Digital mammography. Right breast, MLO projection. 40-year-old patient.
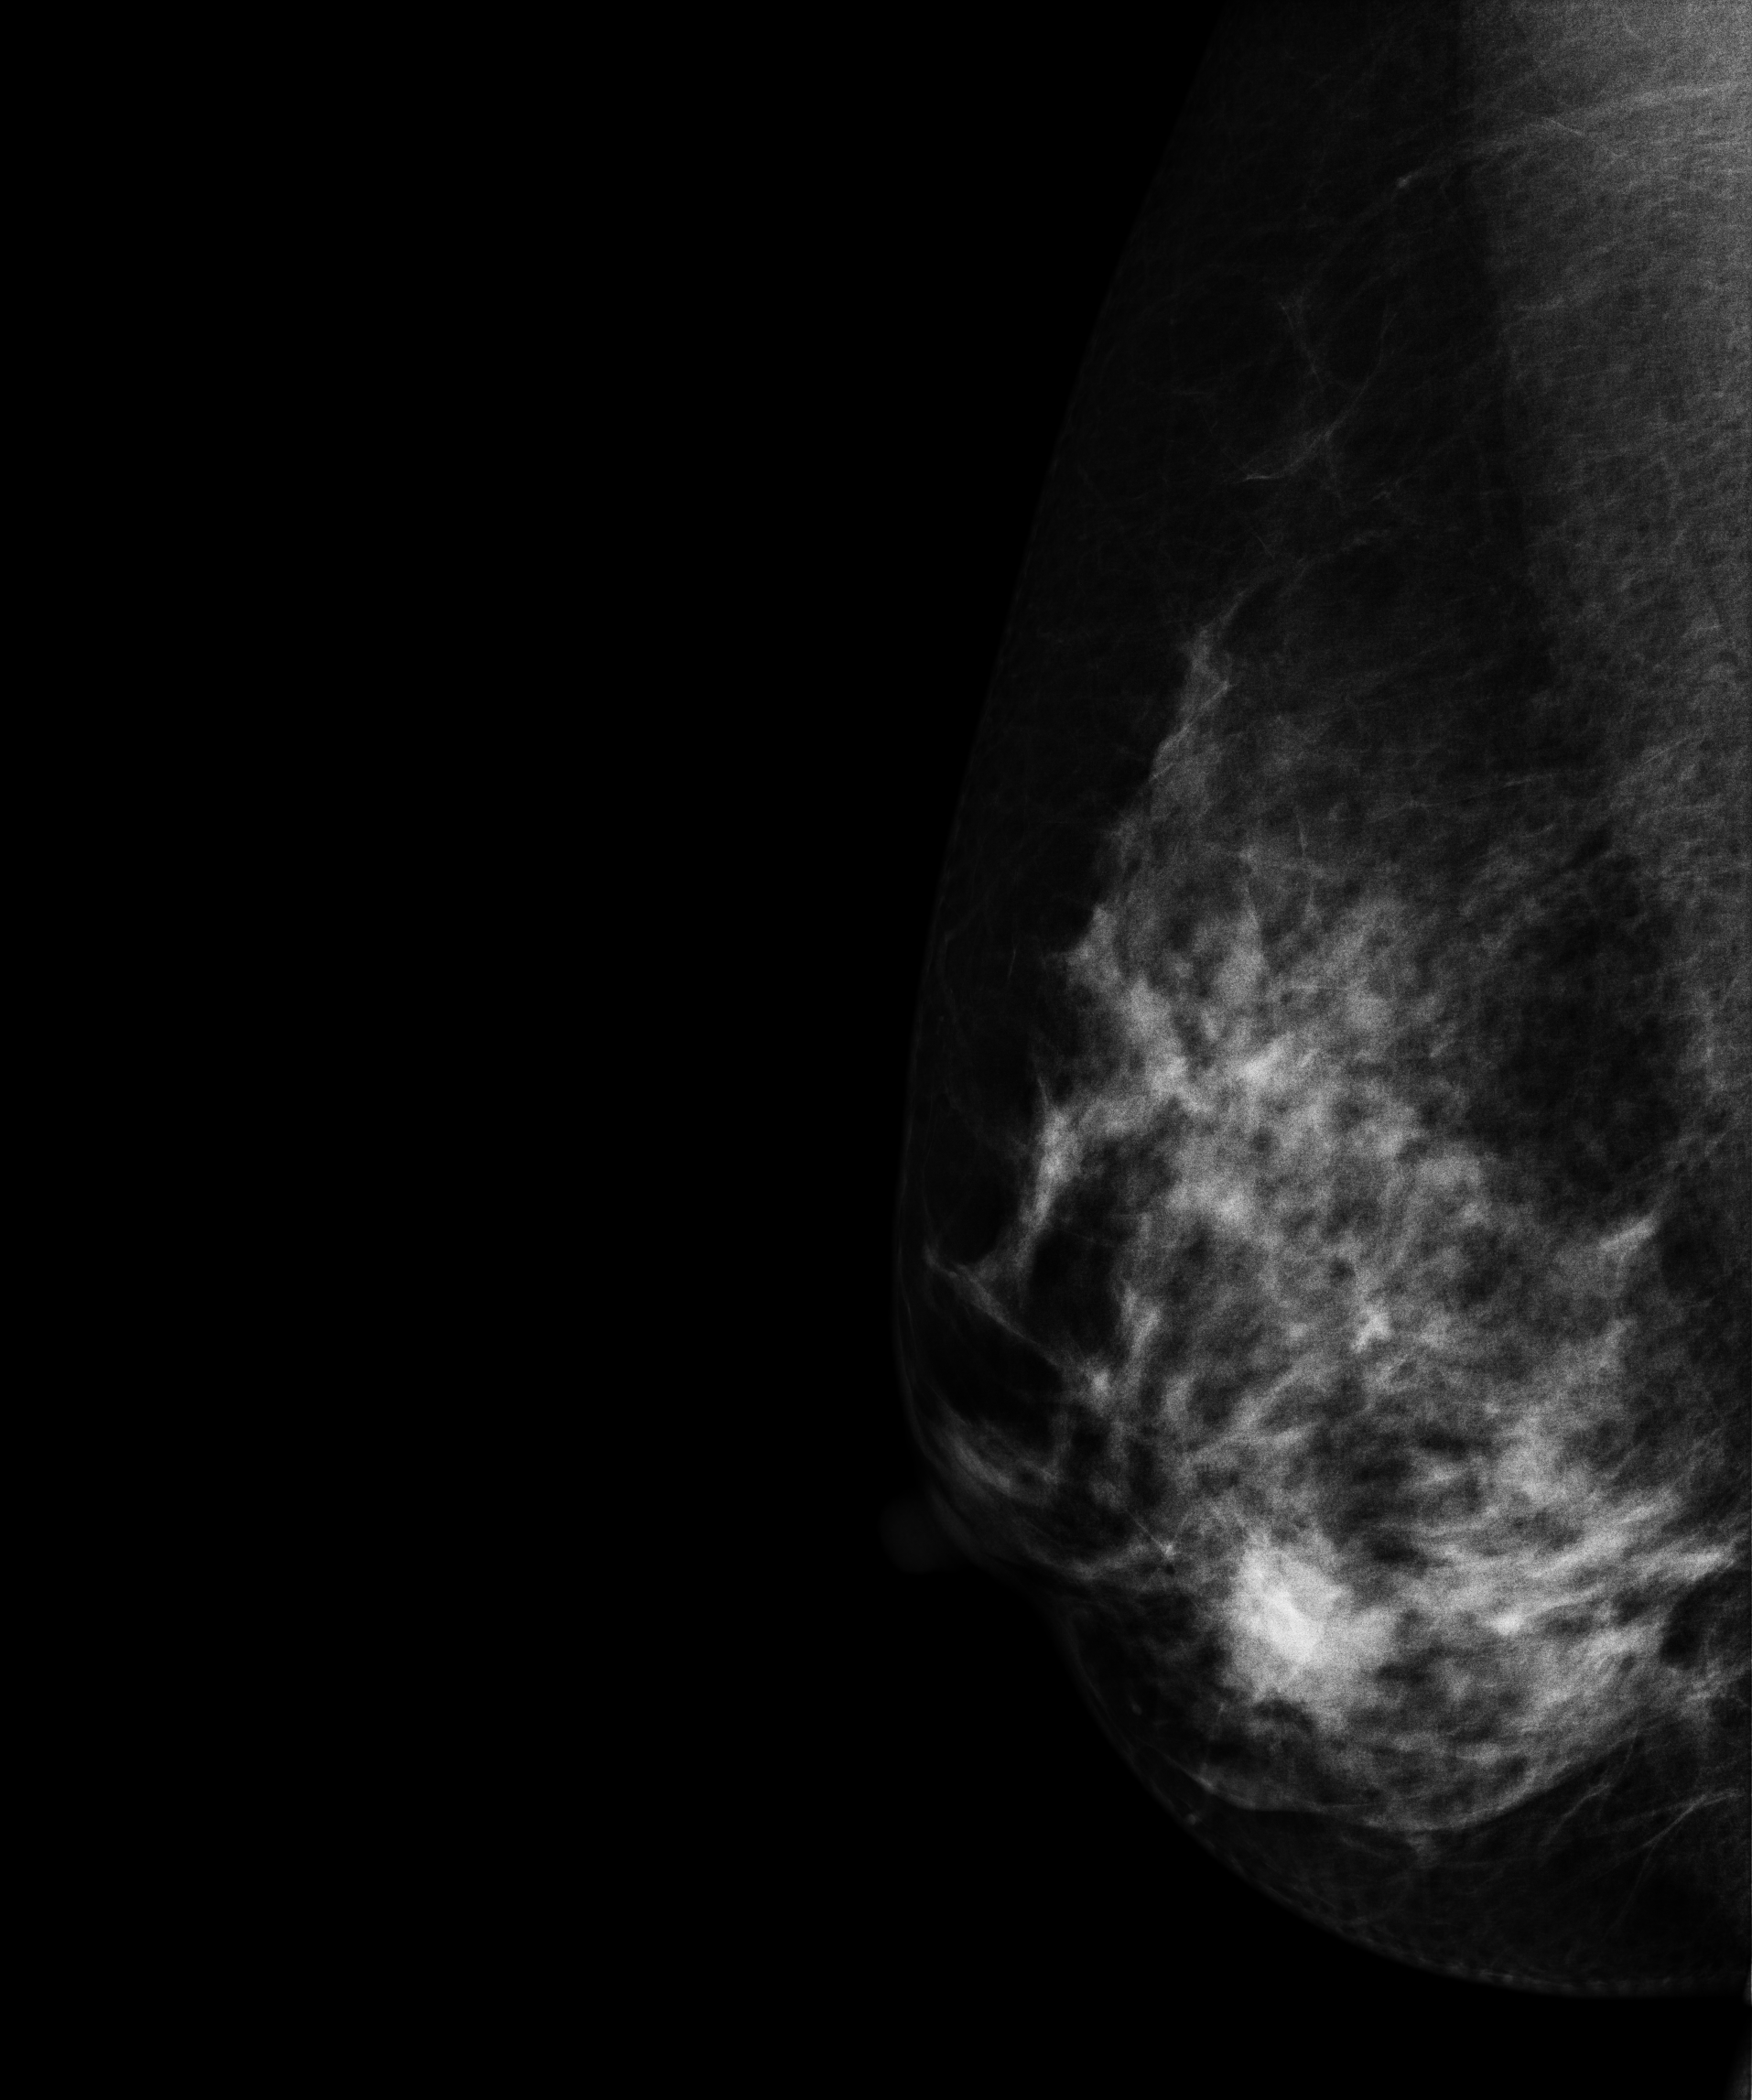
This breast has a mass, biopsy-confirmed malignant. Molecular subtype: luminal B.